Digital mammography. Right breast, cranio-caudal projection. 40-year-old patient.
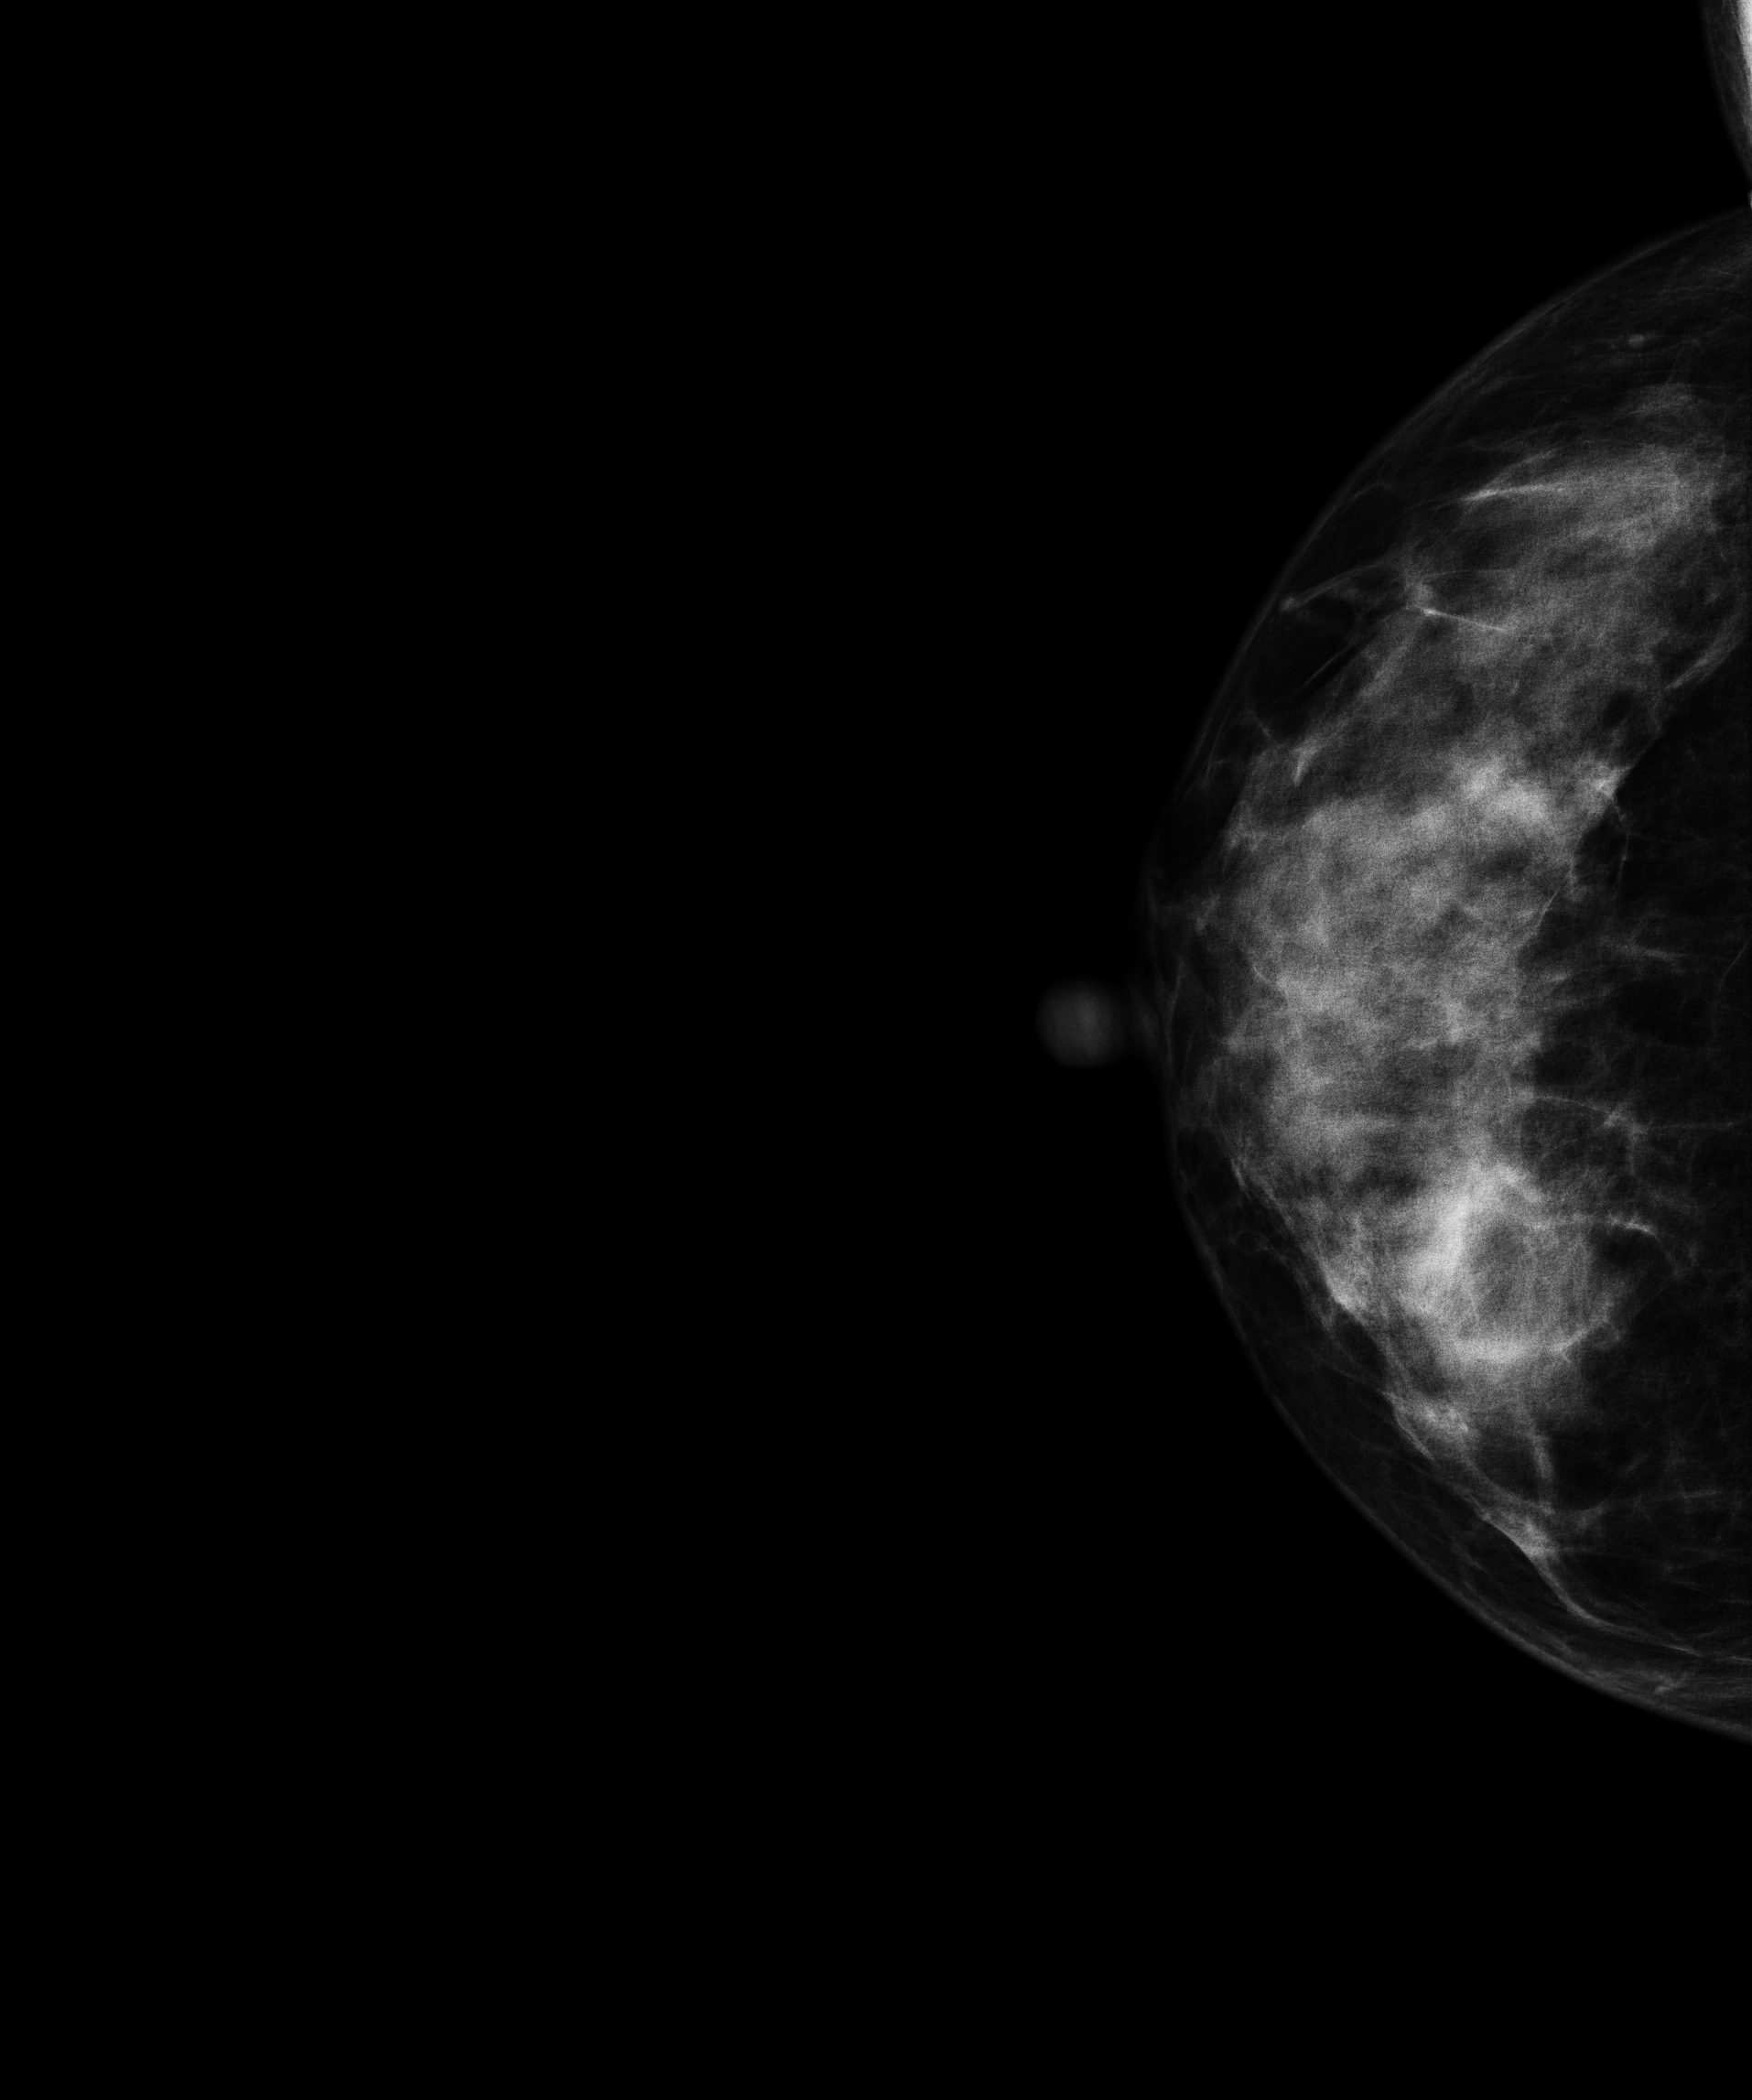
This breast has a mass, pathology-confirmed benign.